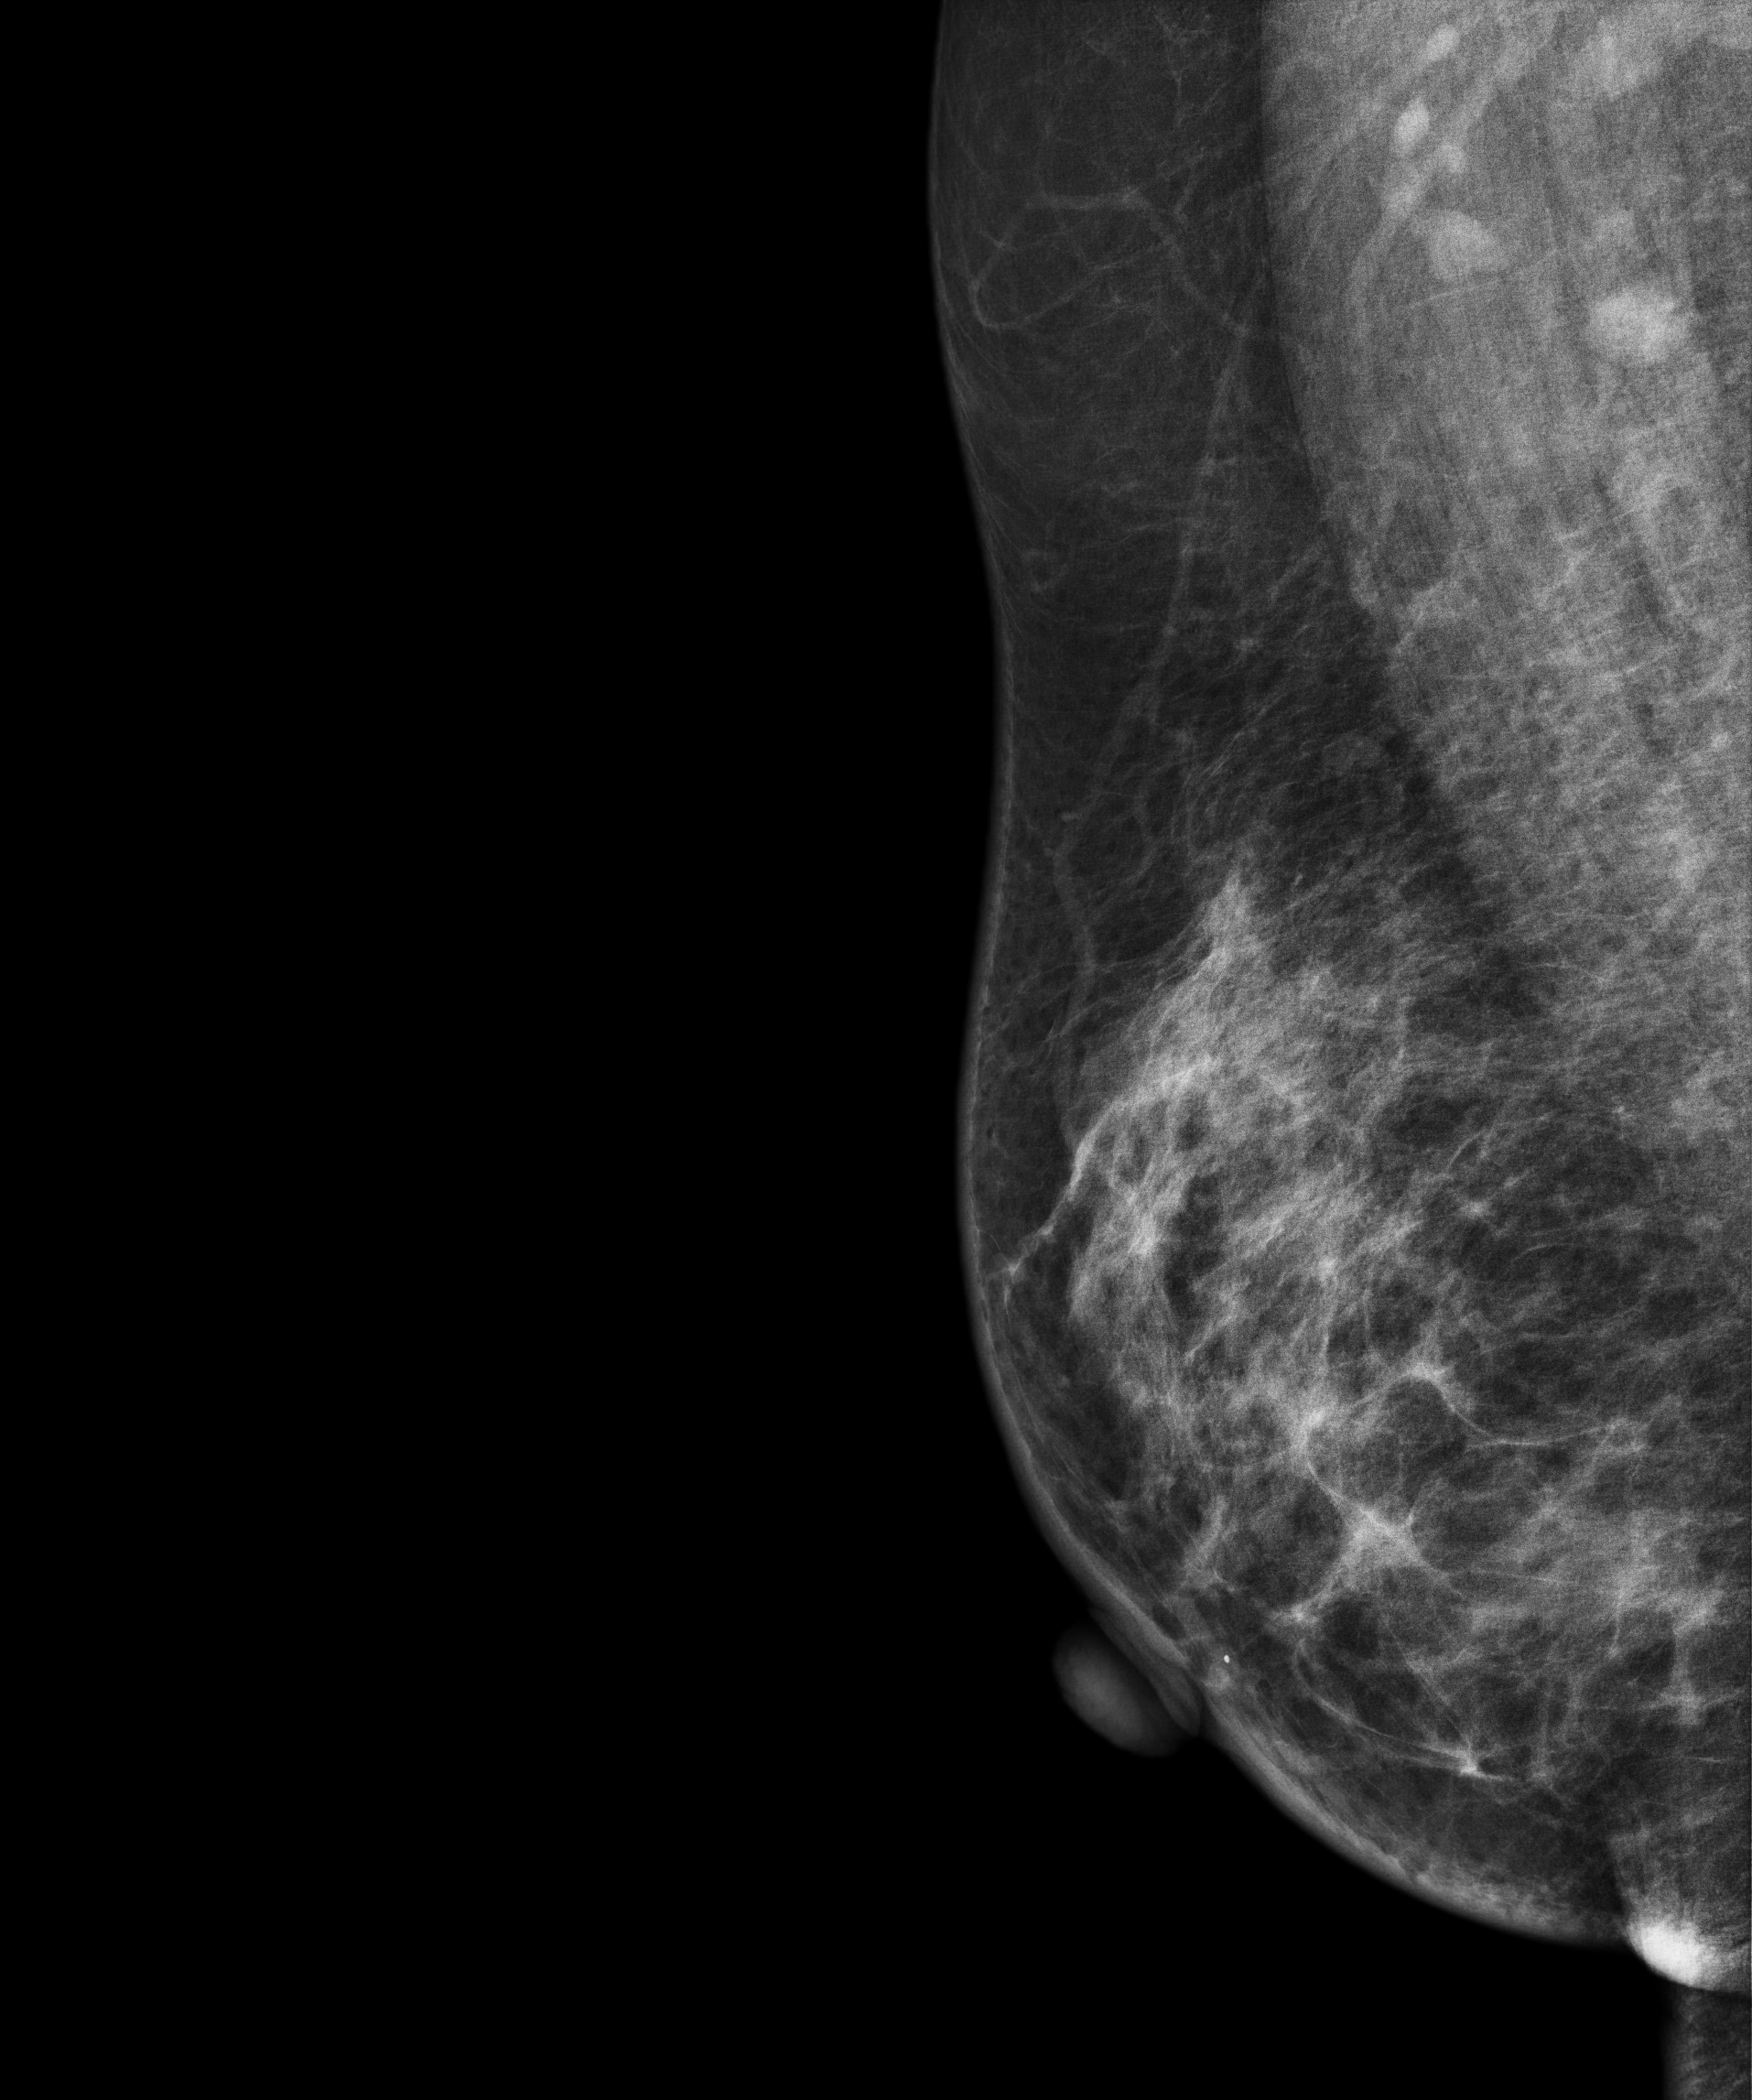
Digital mammography. Right breast, medio-lateral oblique projection. 48 y/o patient.
Contralateral breast — no documented abnormality on this side.